Mammogram, left breast, CC view. 58-year-old patient.
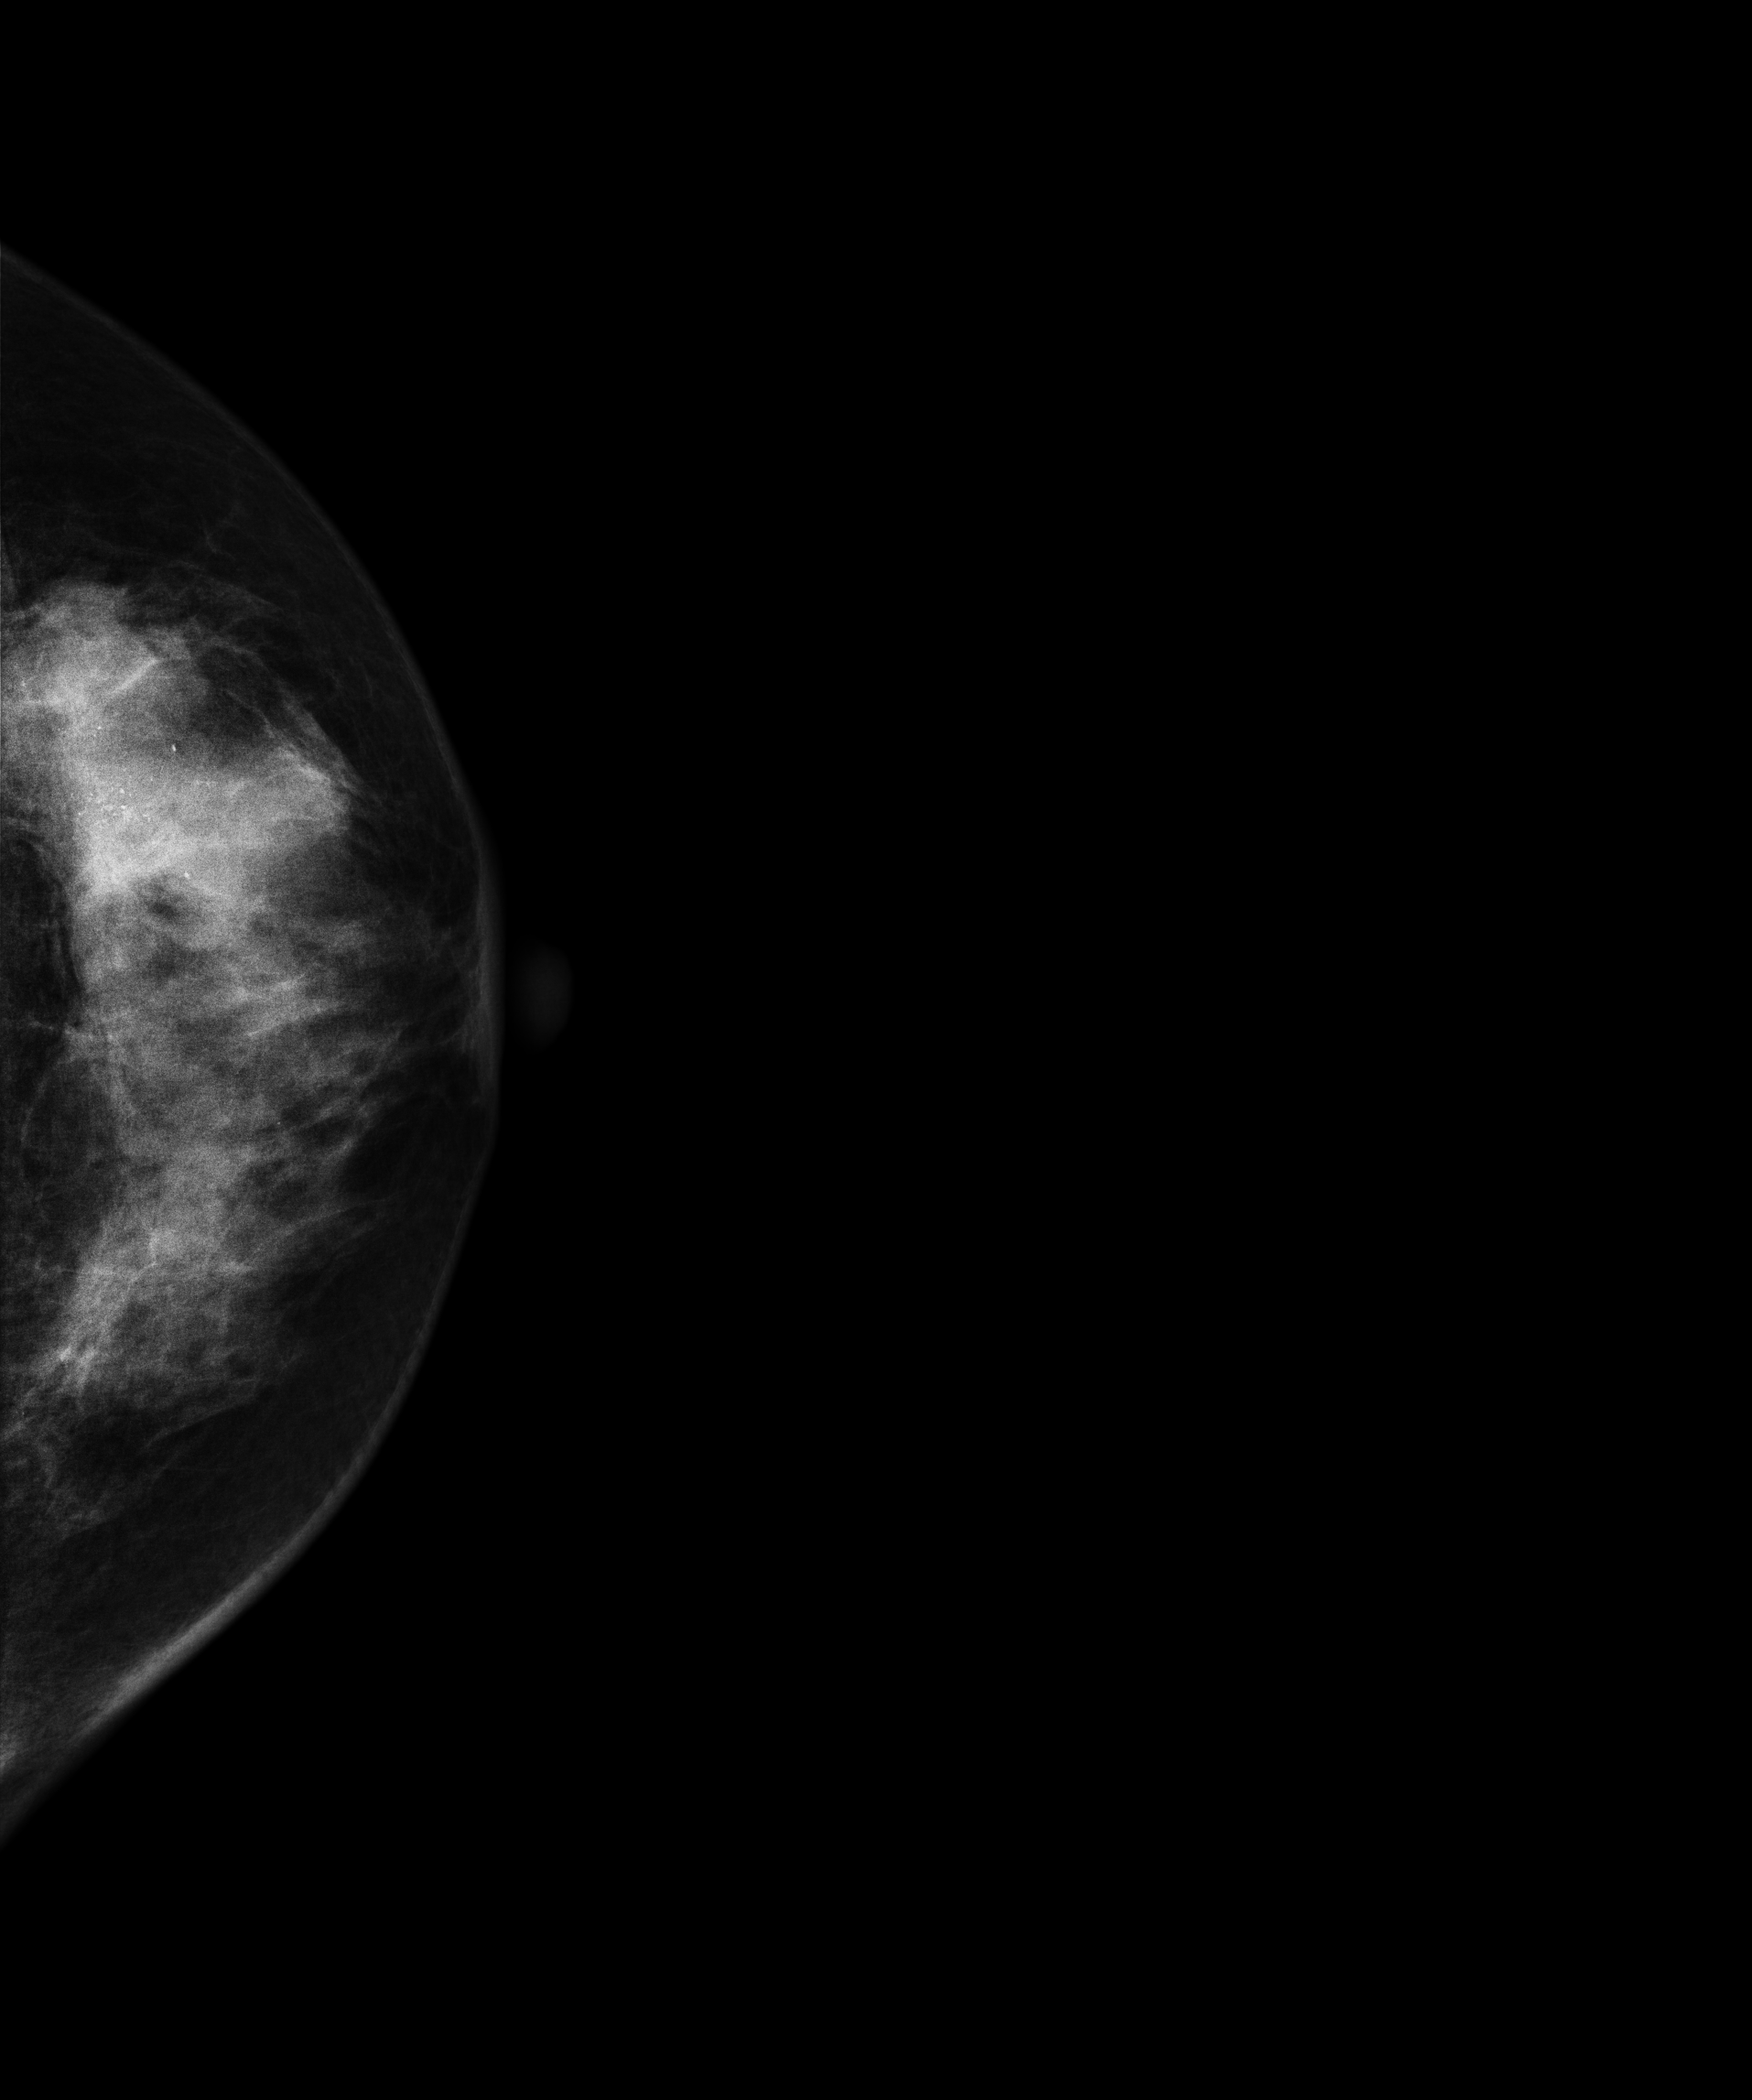
This breast has a mass and calcifications, biopsy-proven malignant.